Digital mammography. Left breast, CC projection. Patient age 32.
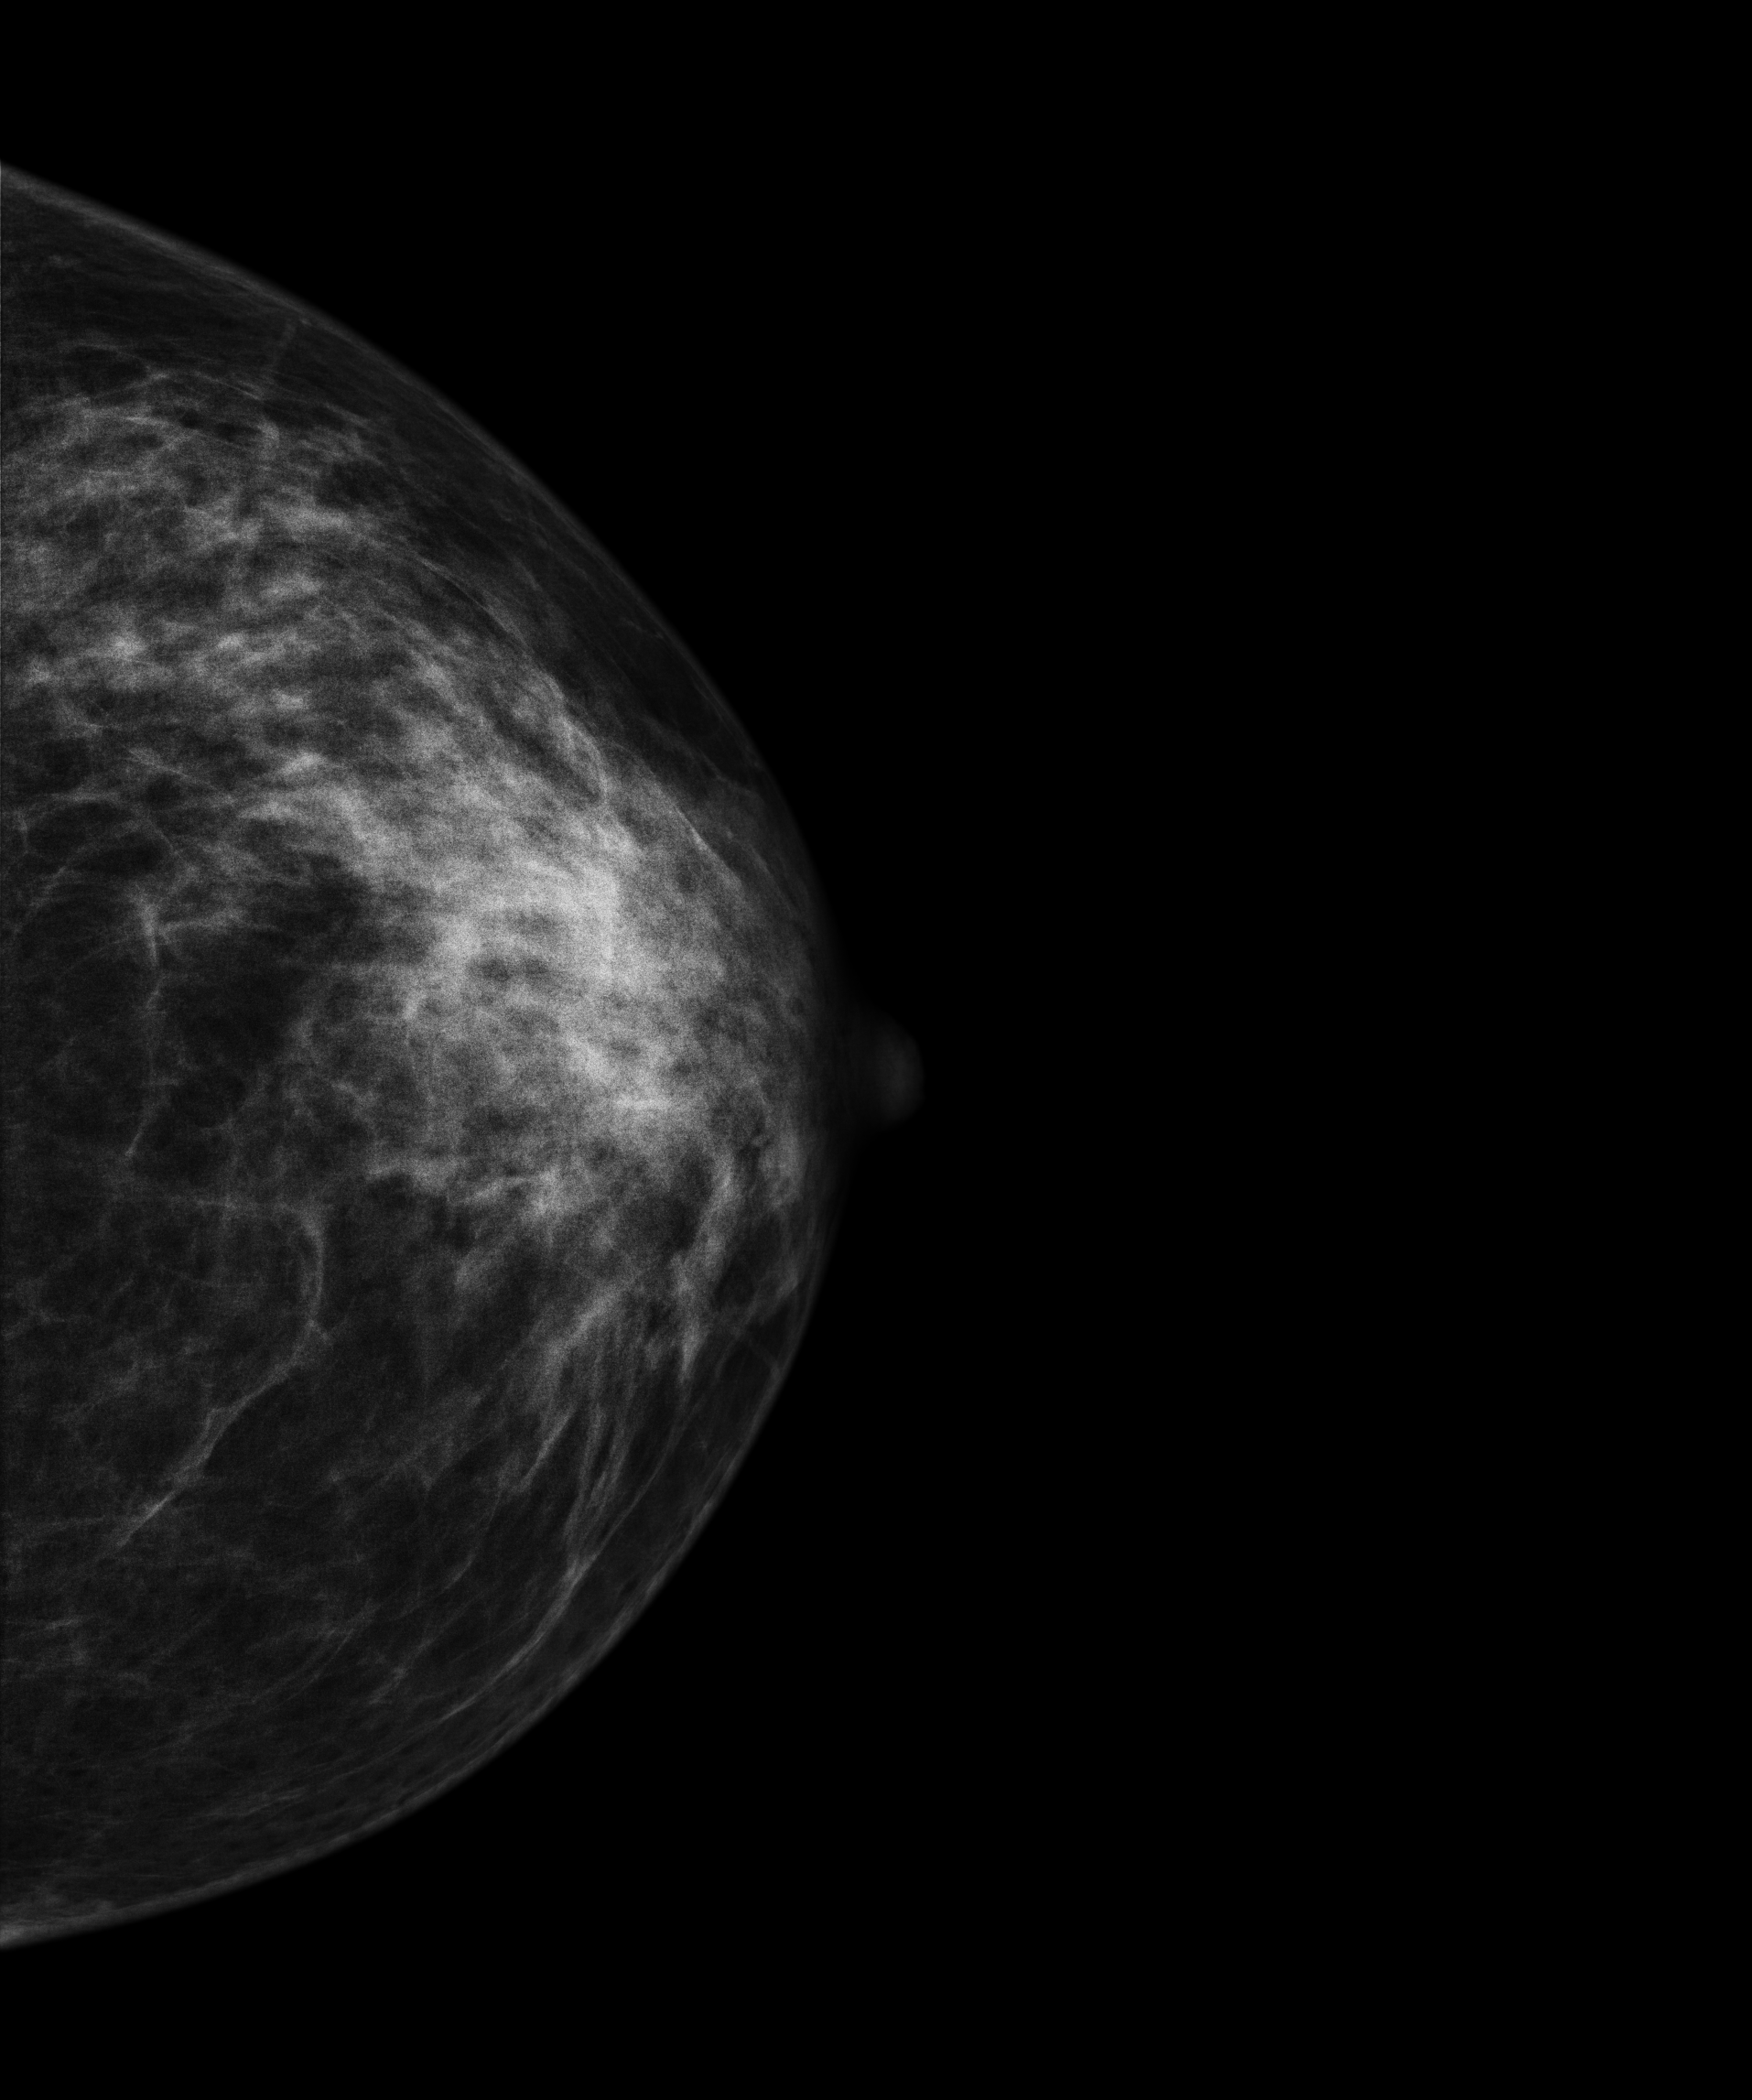
Contralateral breast — no documented abnormality on this side.